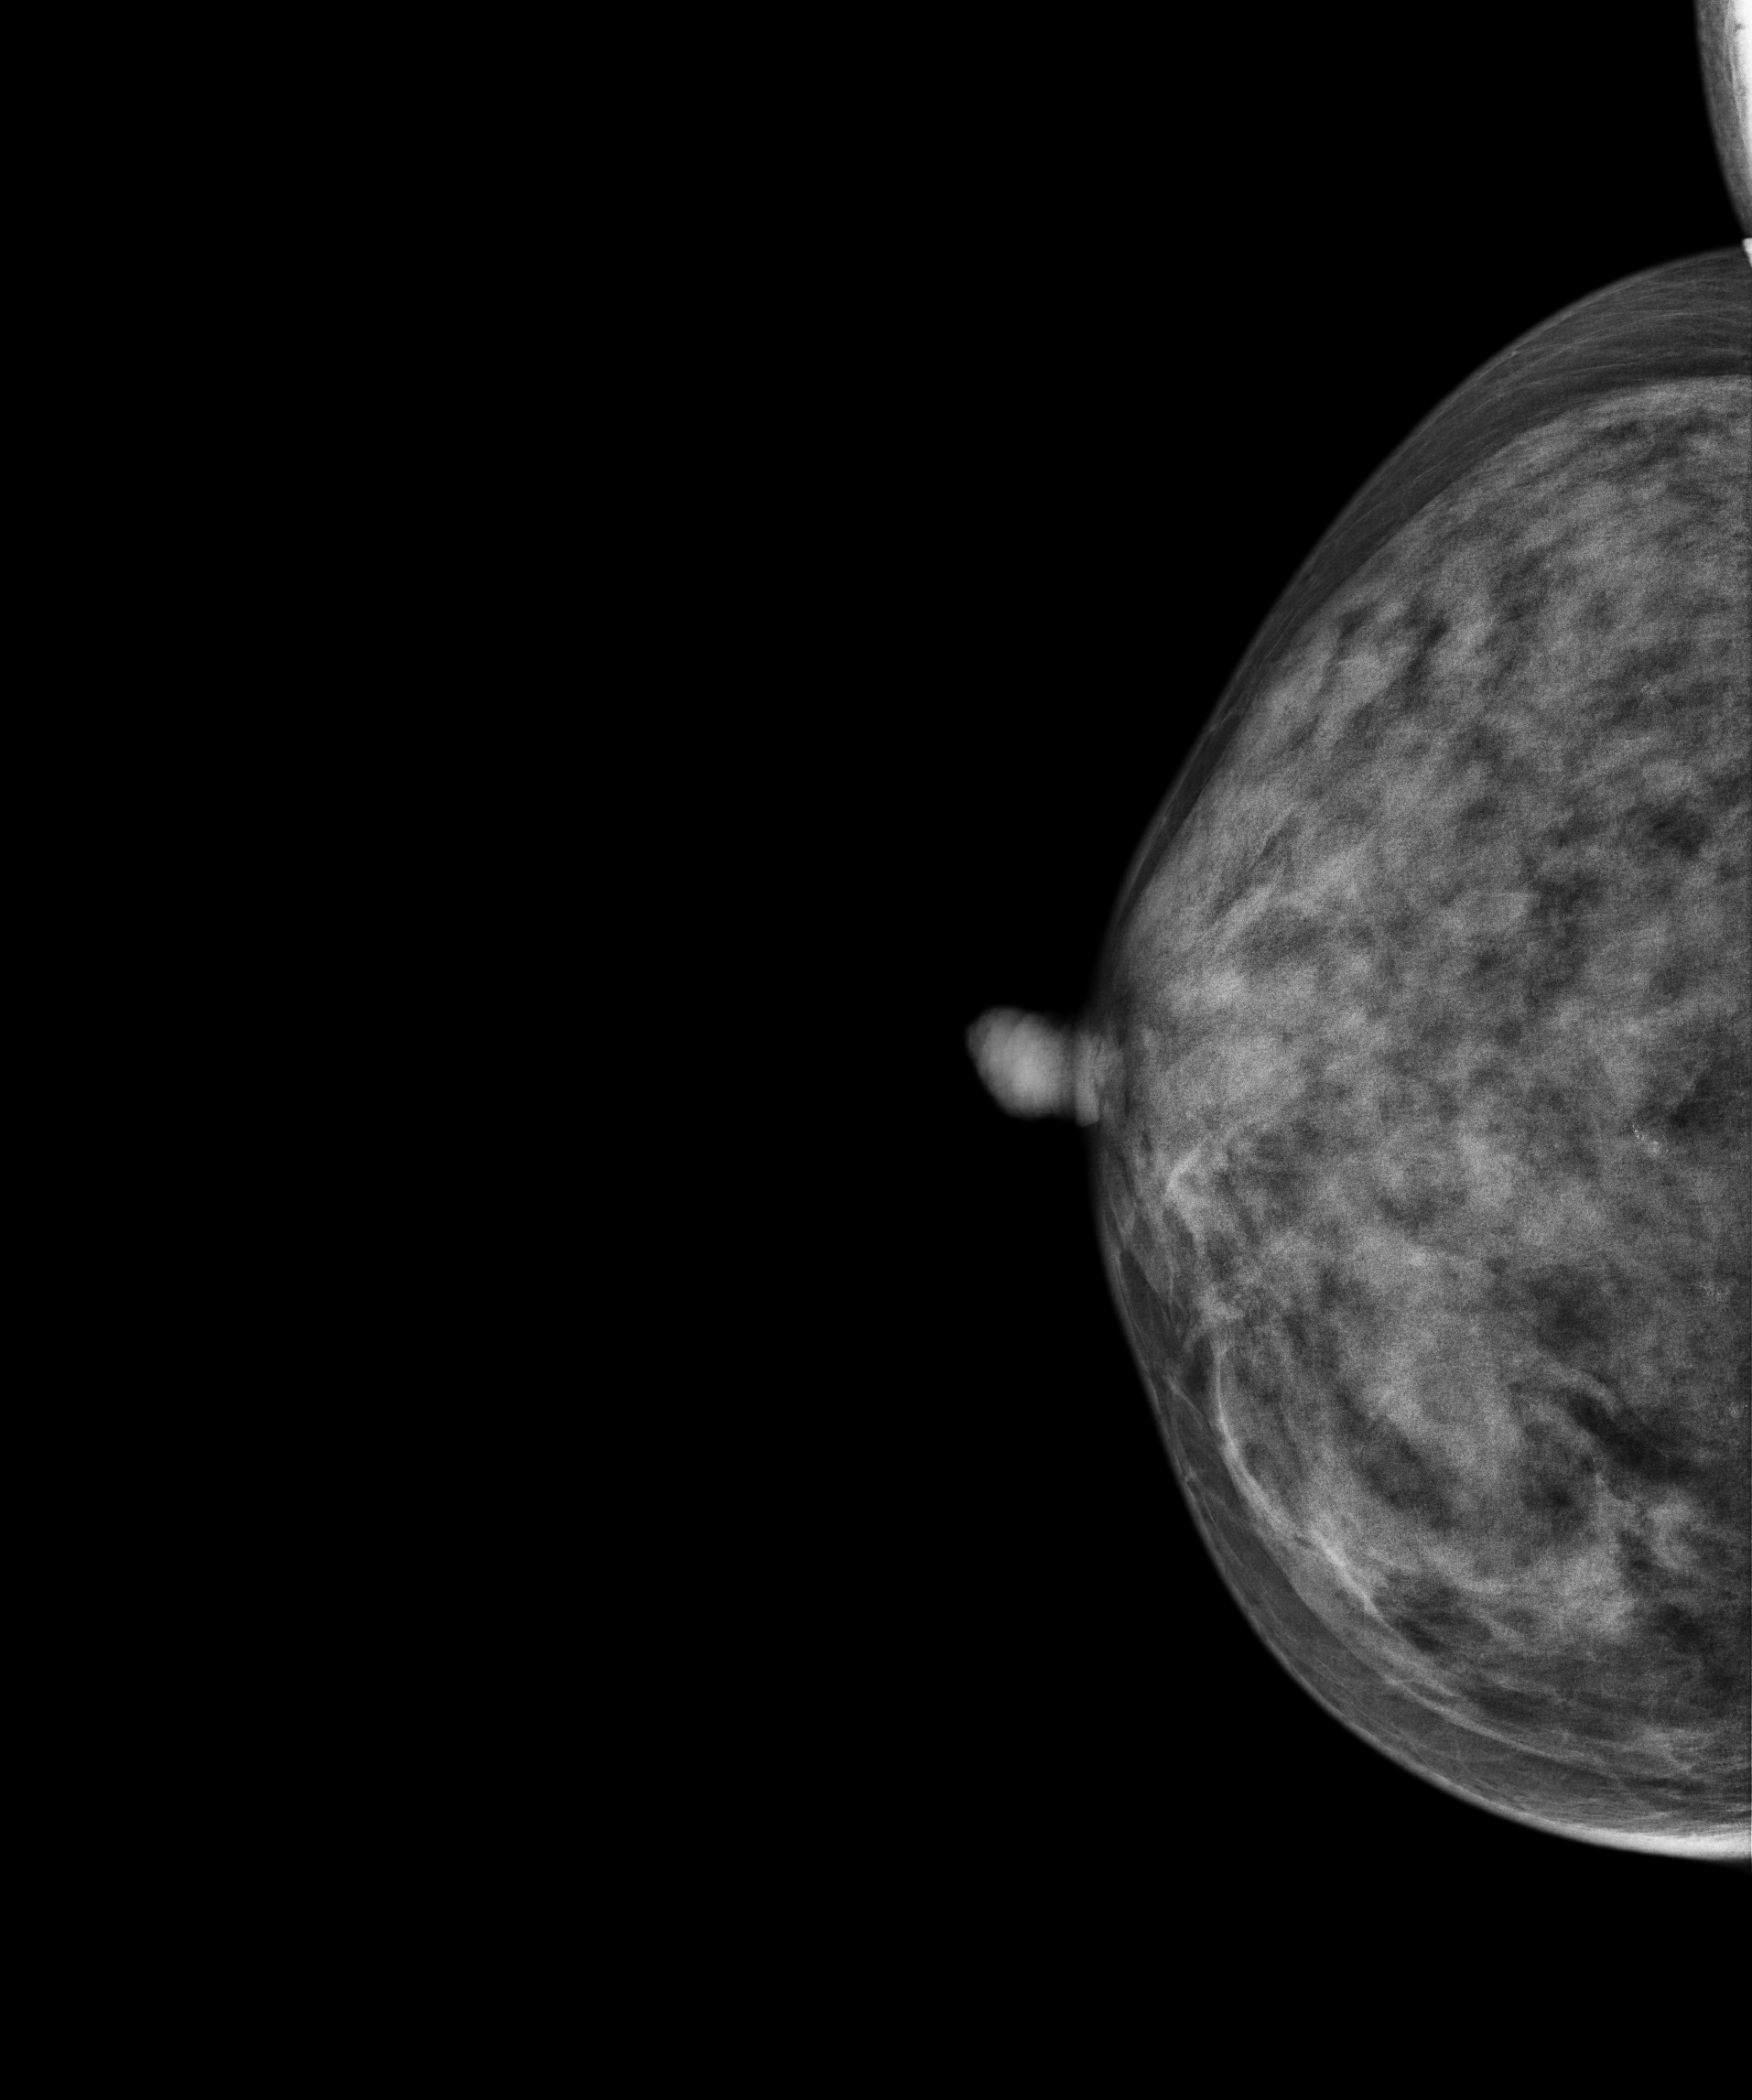
Cranio-caudal mammogram of the right breast. 36 y/o patient.
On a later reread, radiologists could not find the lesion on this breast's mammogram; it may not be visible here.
This breast has calcifications, biopsy-confirmed malignant. Molecular subtype: luminal B.